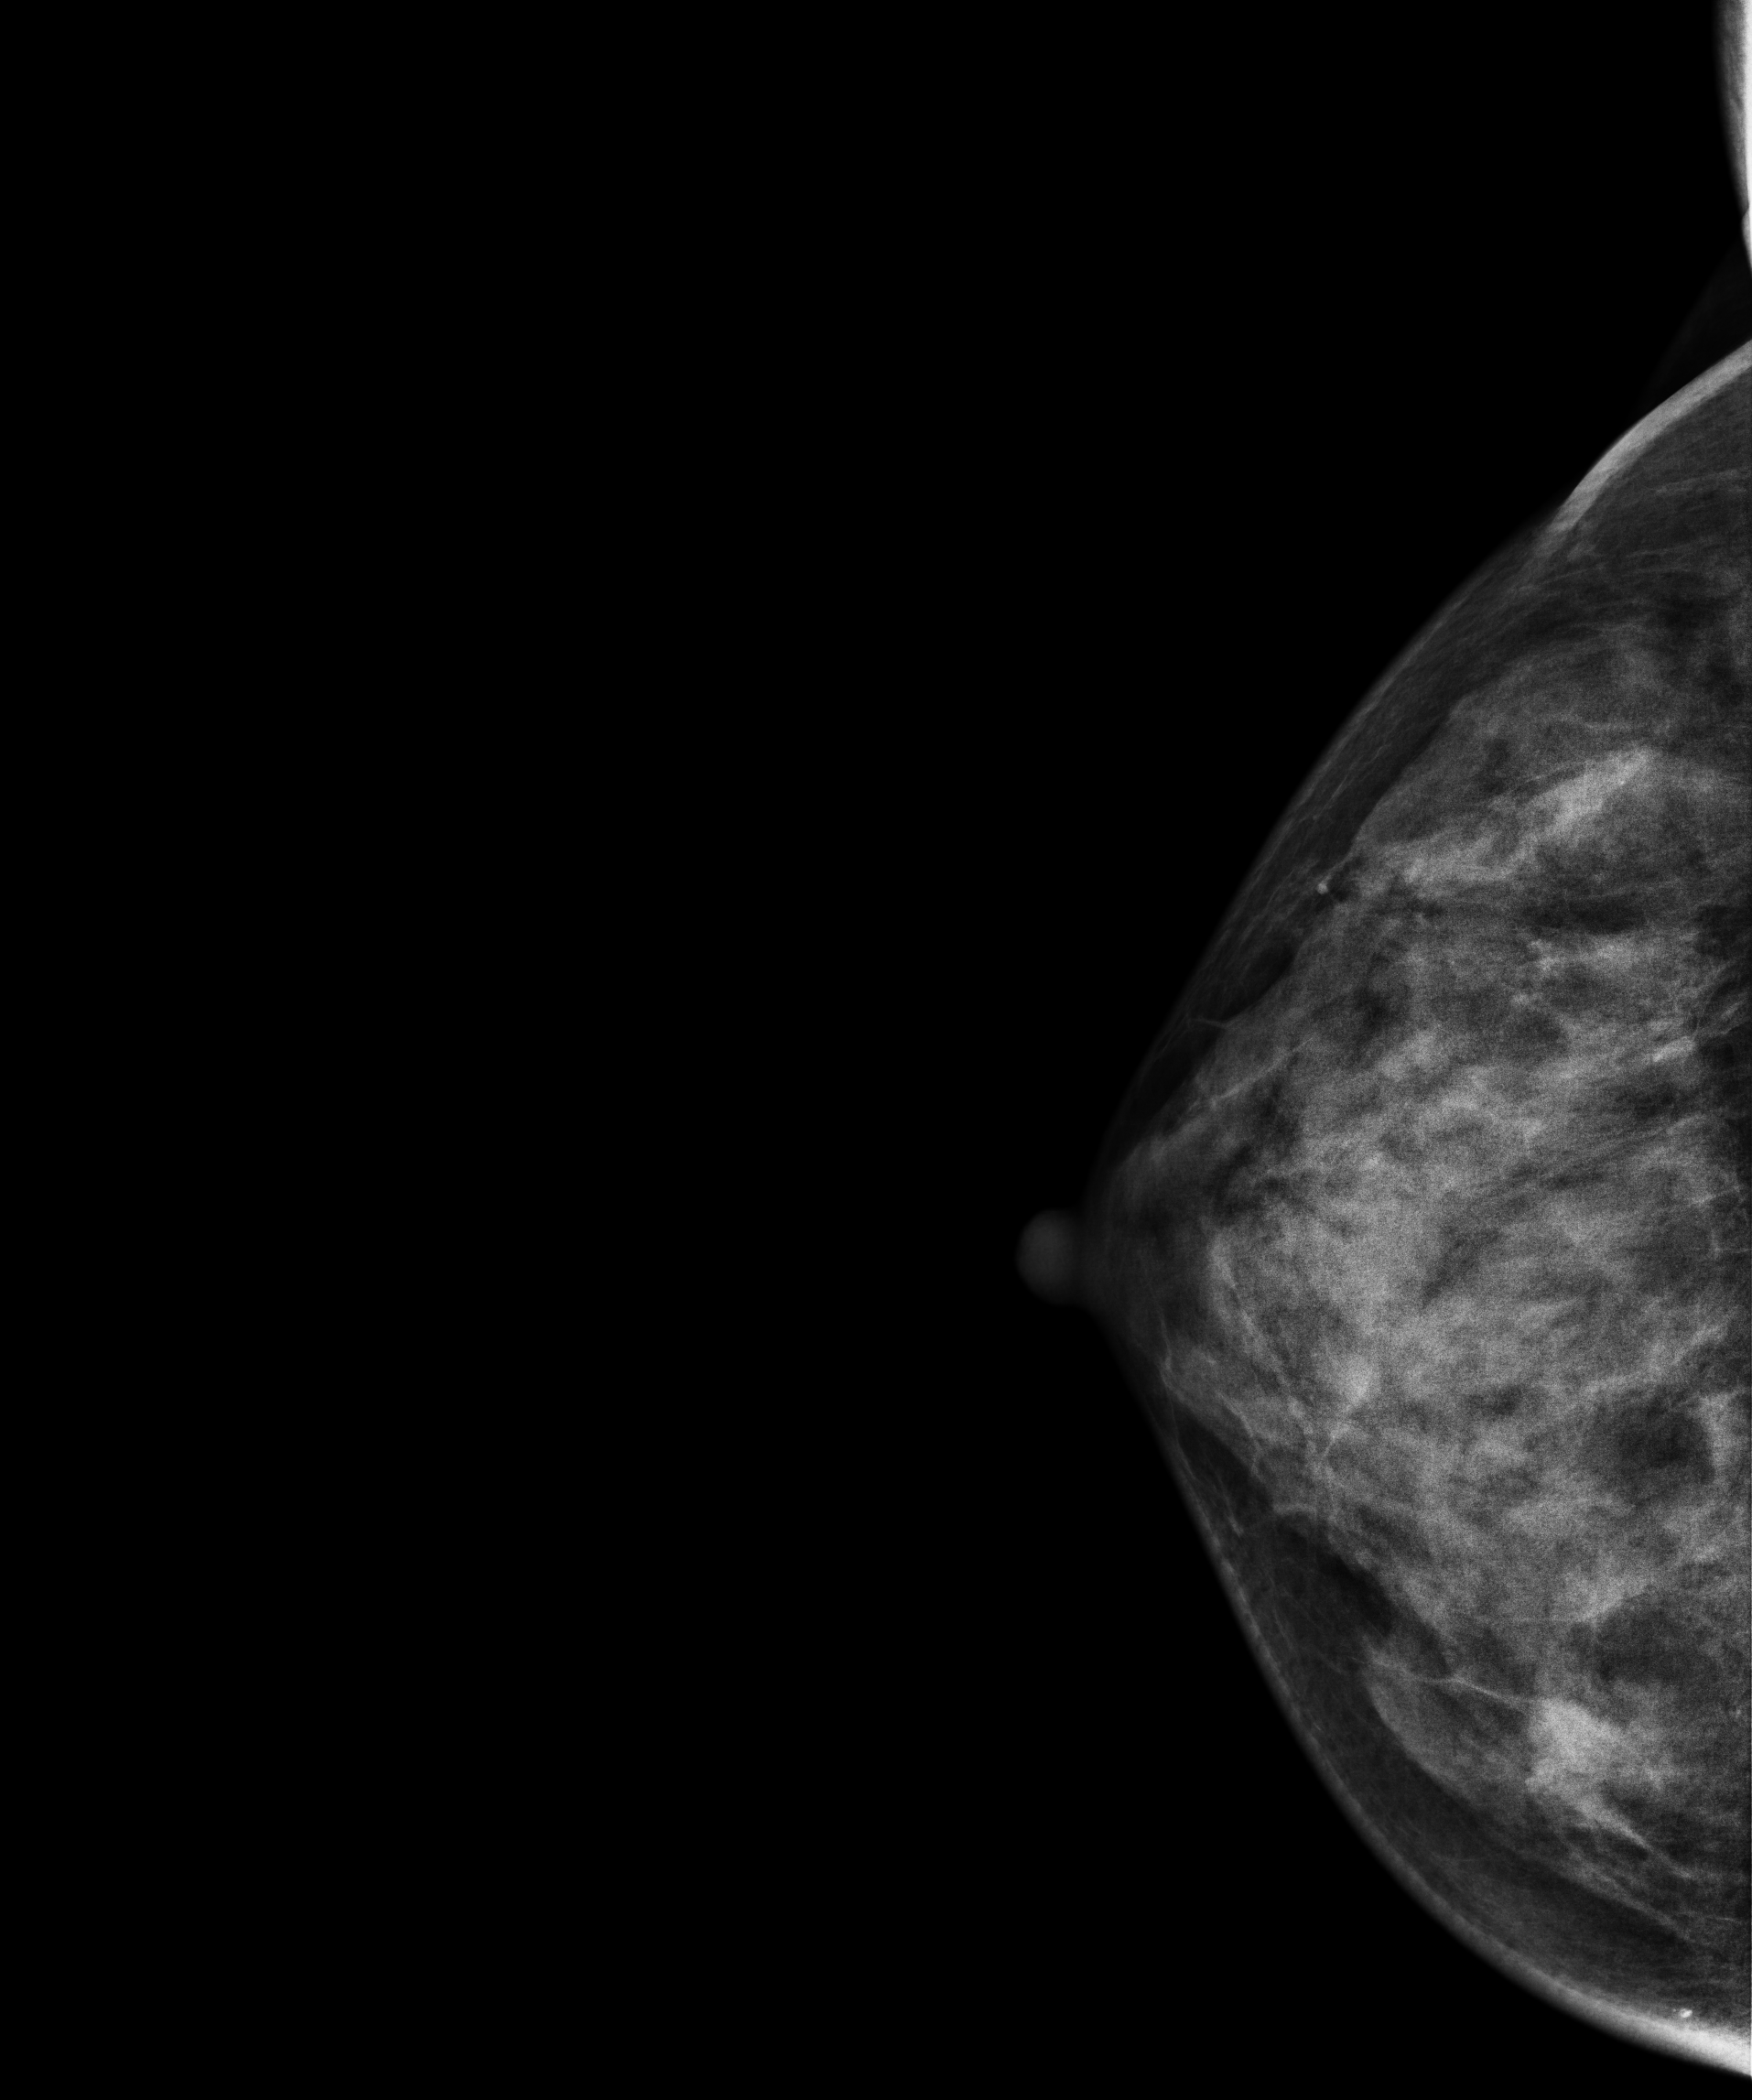
Mammogram — right CC. 37 y/o patient.
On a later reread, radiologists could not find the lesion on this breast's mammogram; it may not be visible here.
This breast has a mass, biopsy-proven malignant. Molecular subtype: luminal B.